Mammogram — right cranio-caudal. 53-year-old patient.
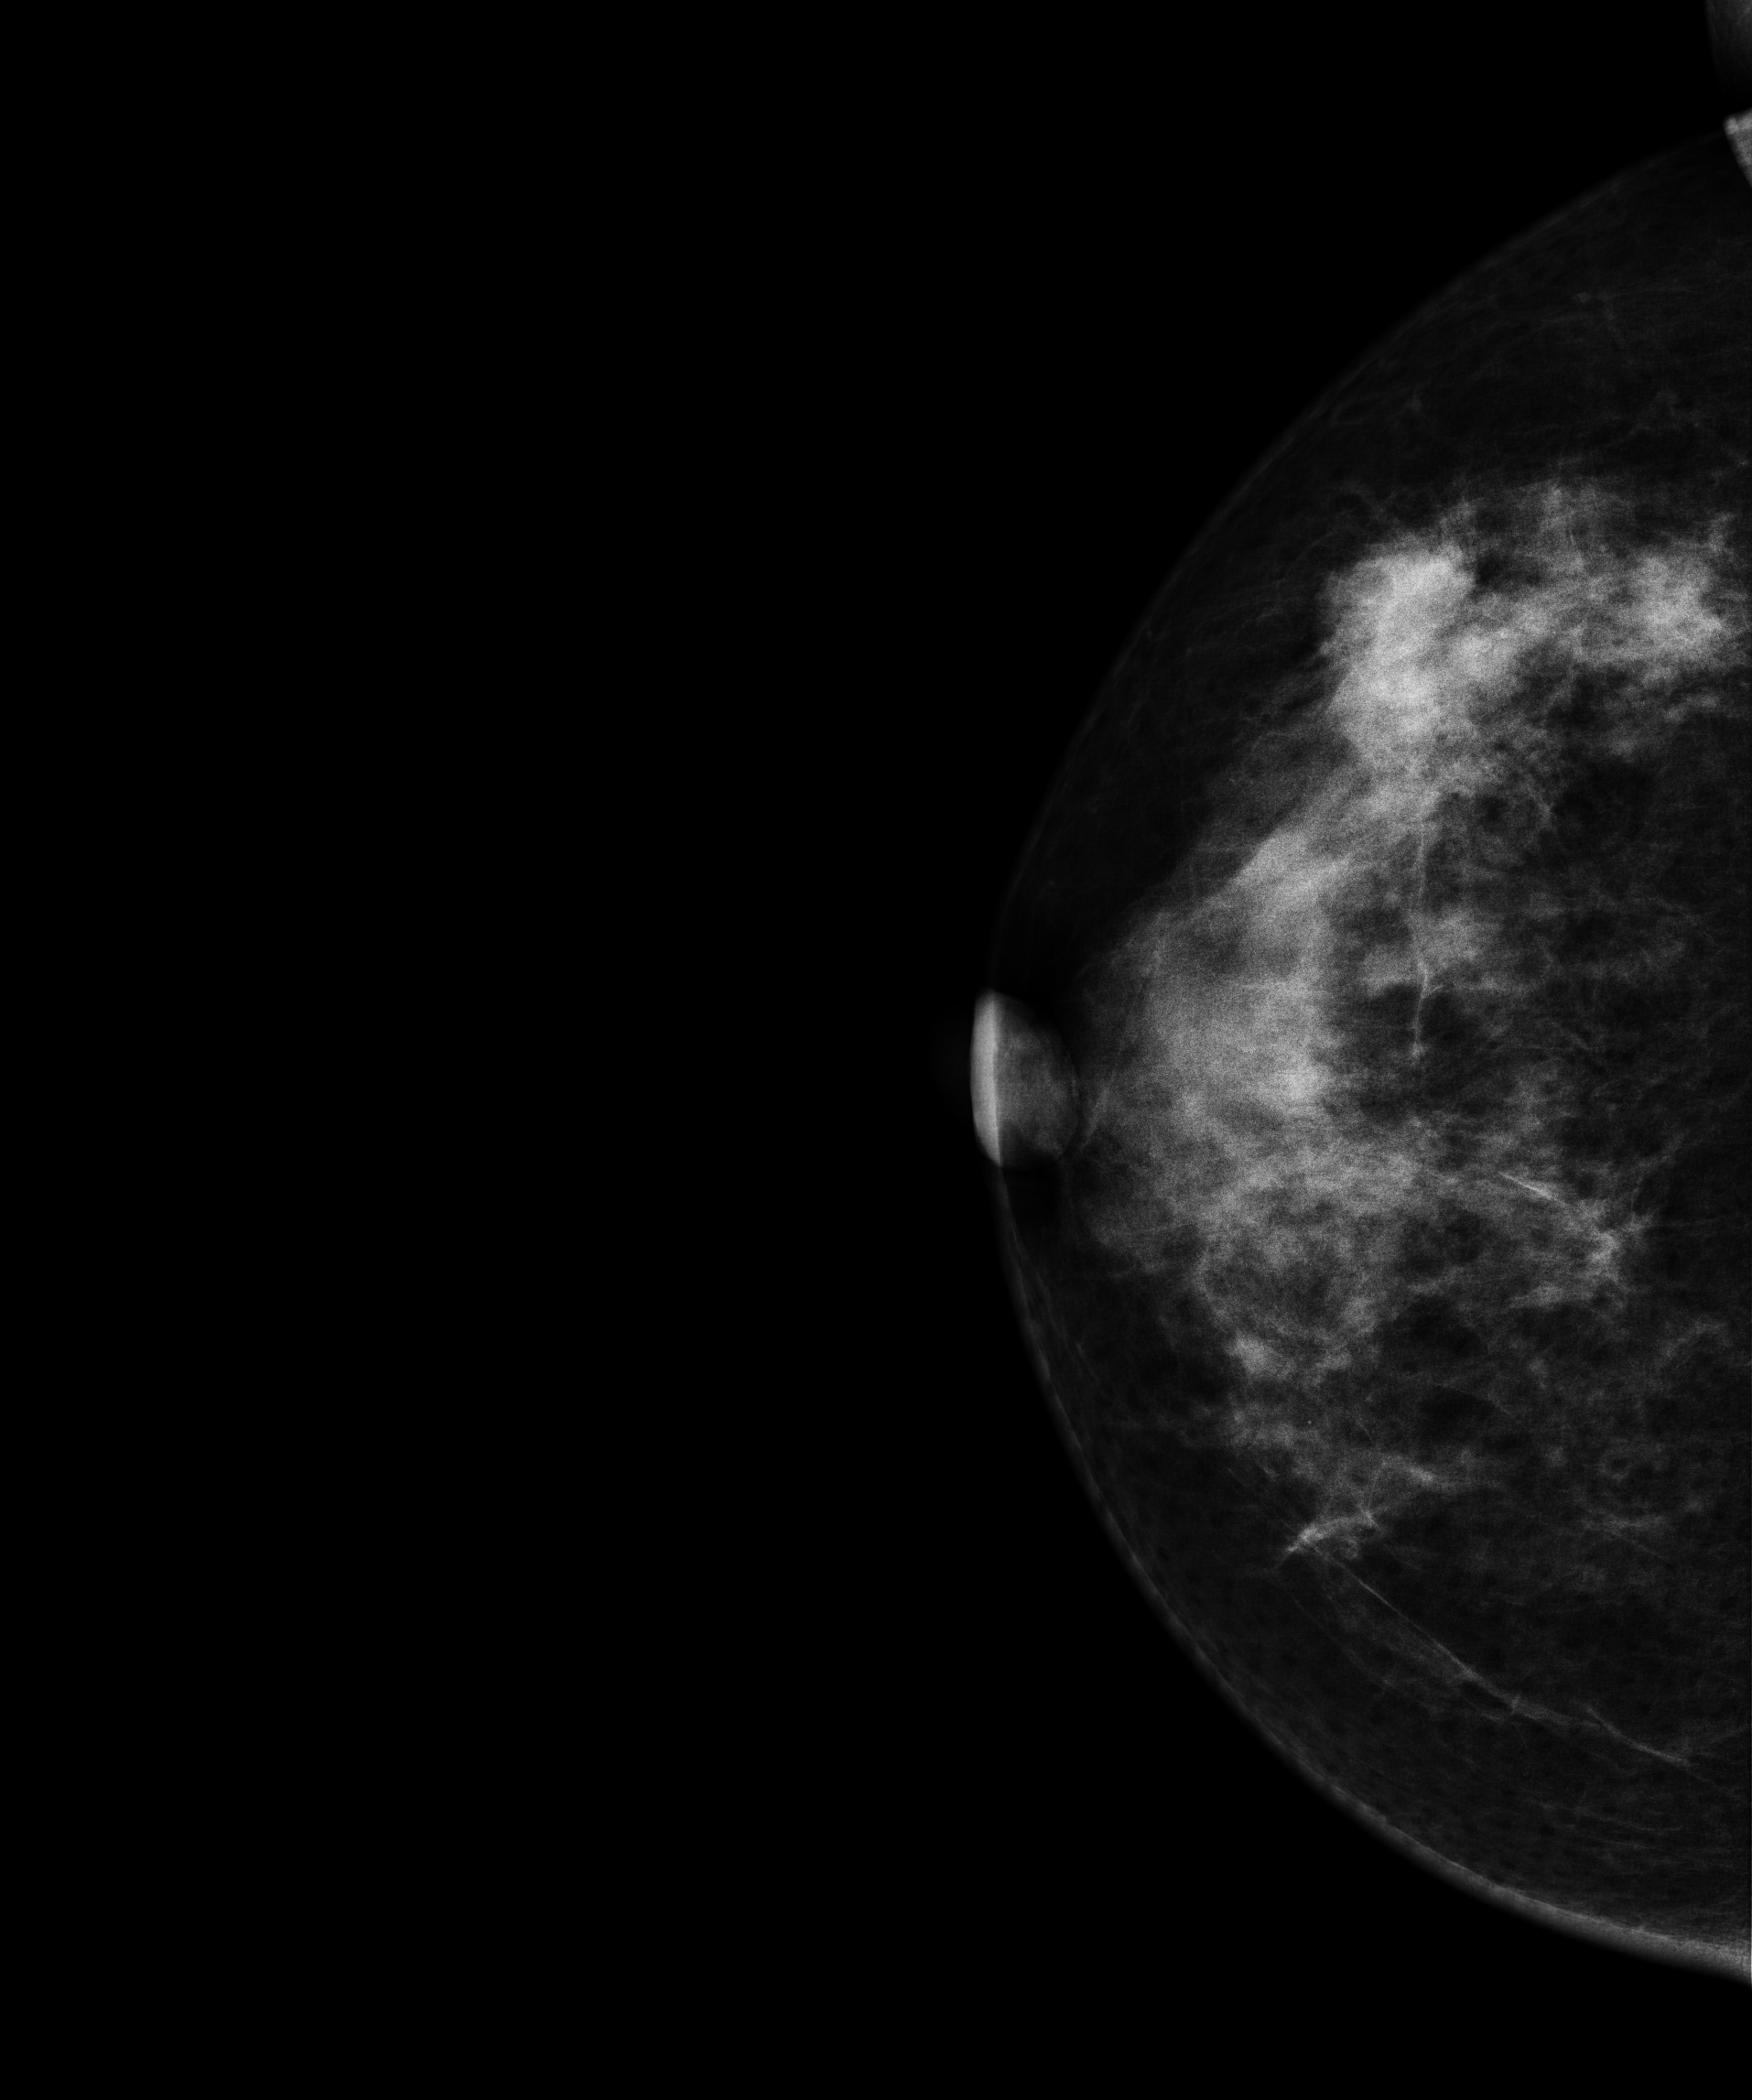
This breast has a mass, biopsy-proven malignant.